Digital mammography. Left breast, MLO projection. 59 y/o patient.
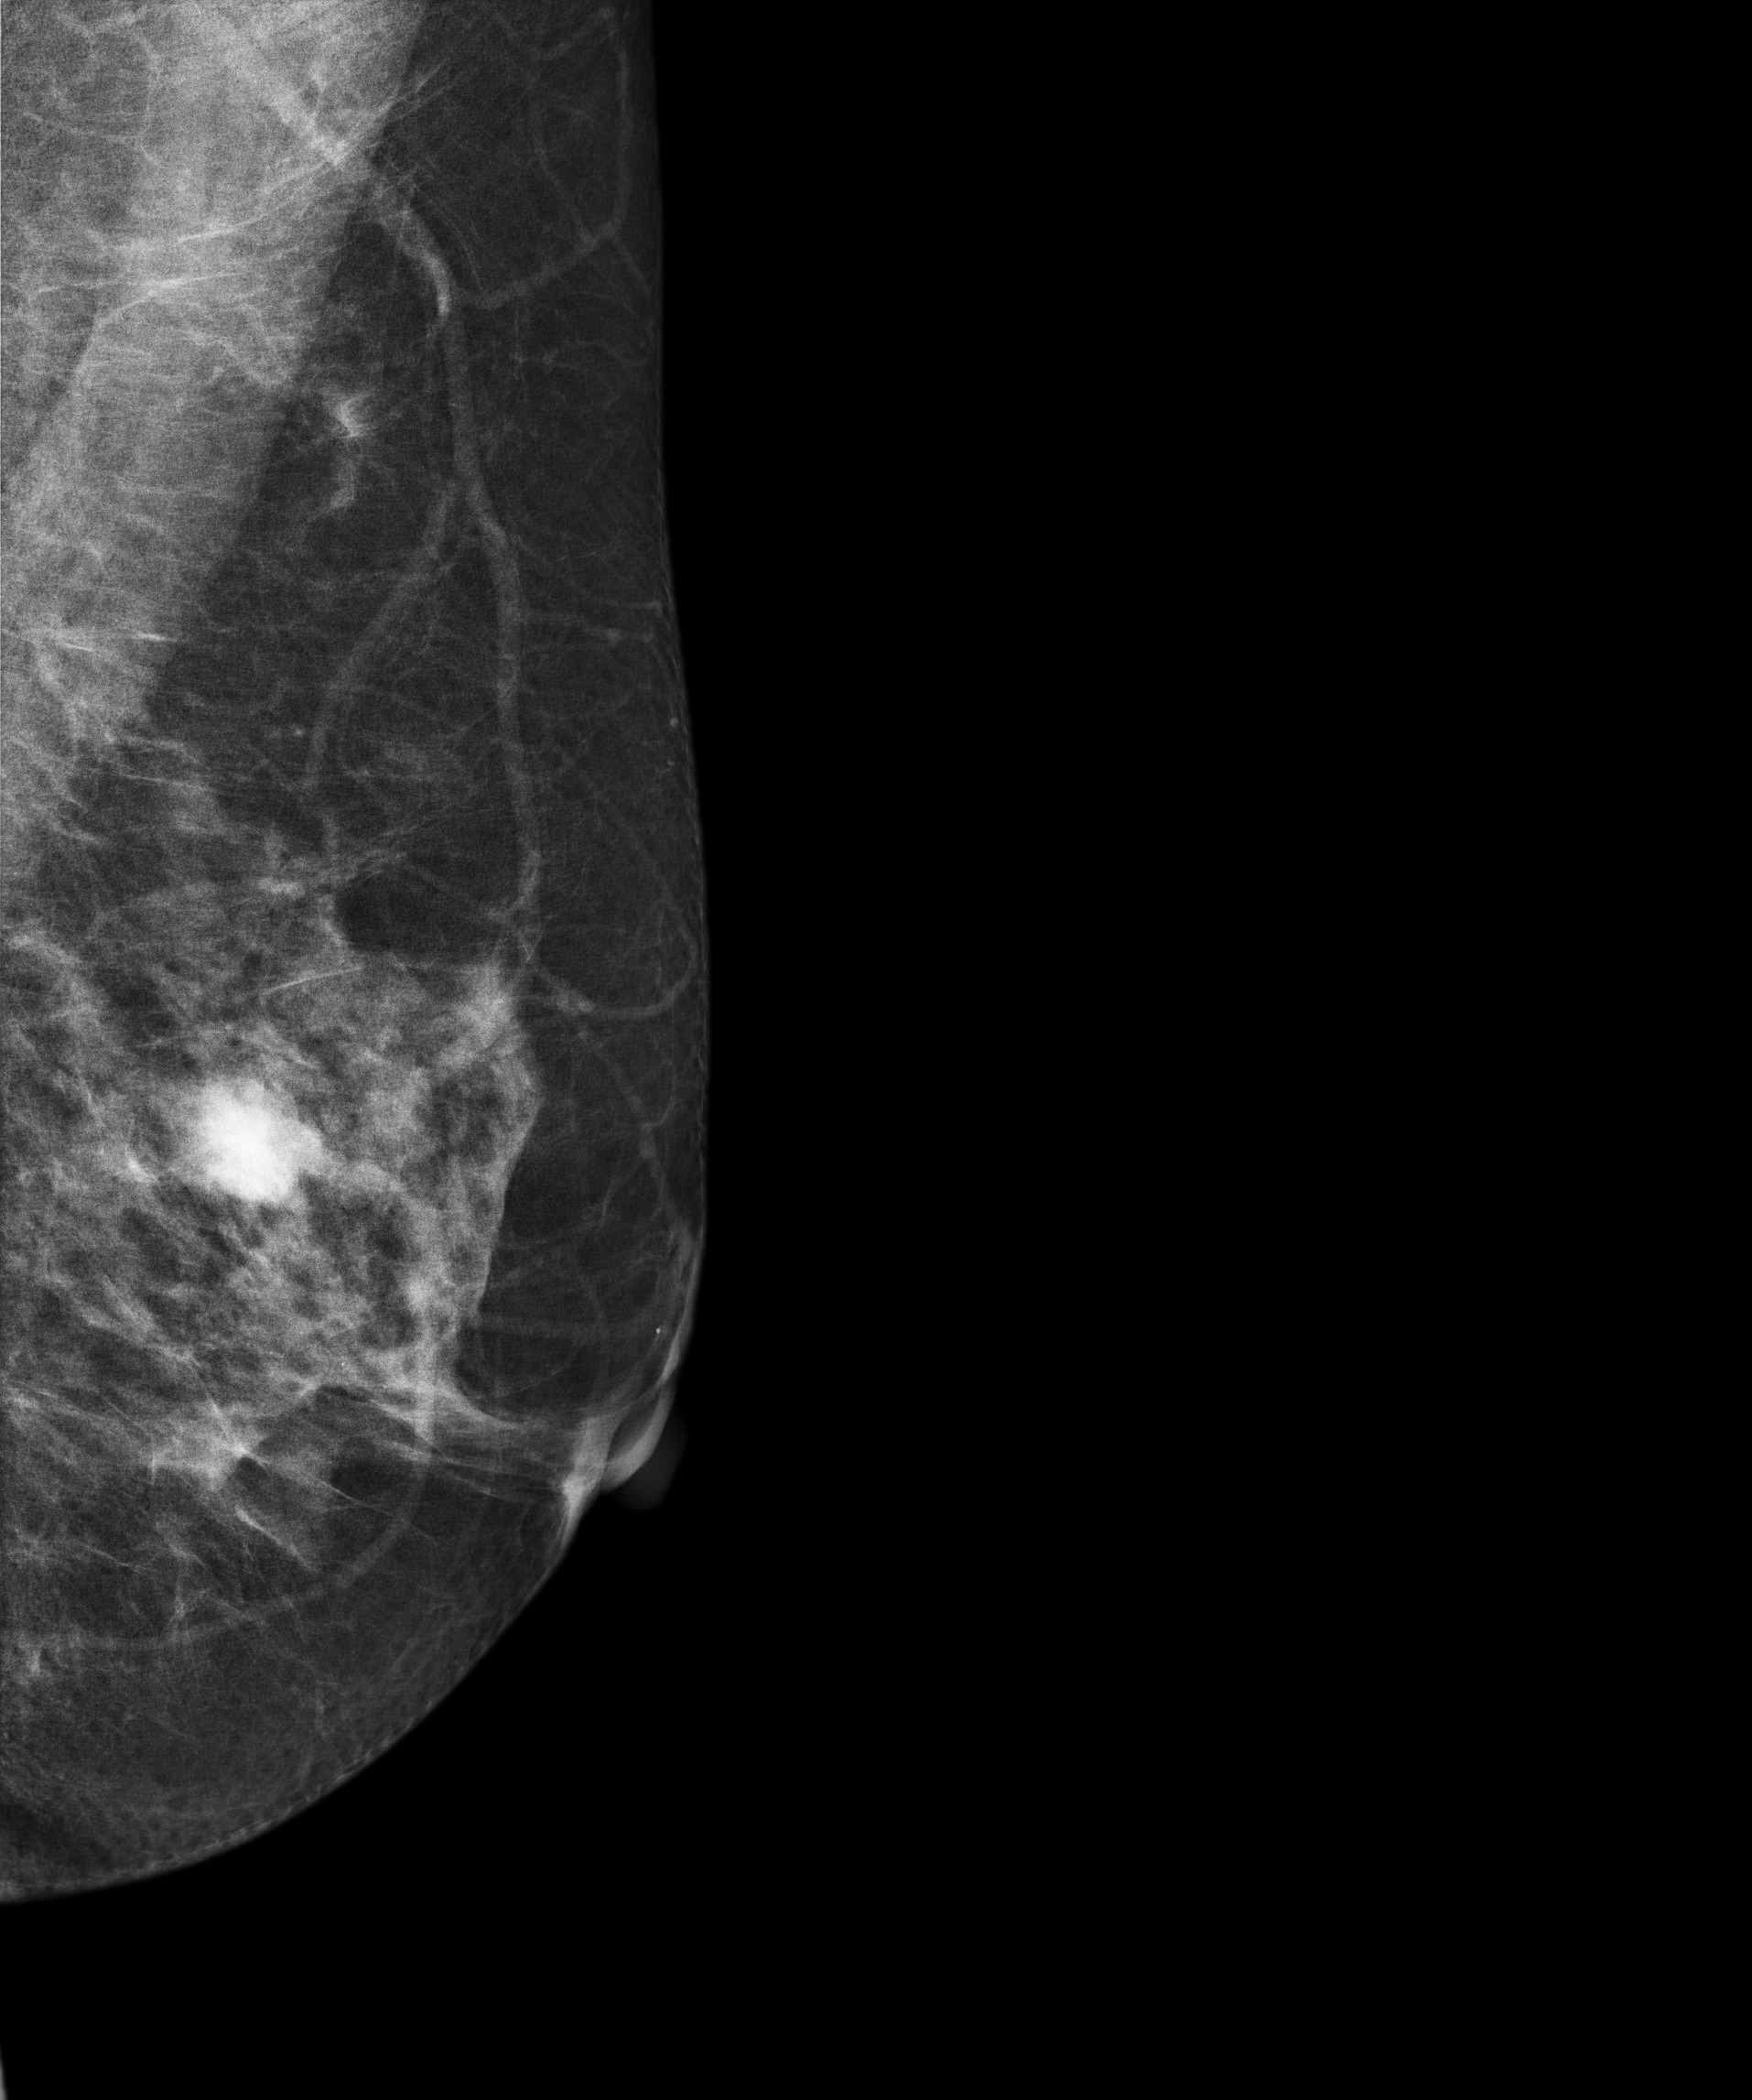
This breast has a mass, biopsy-proven benign.